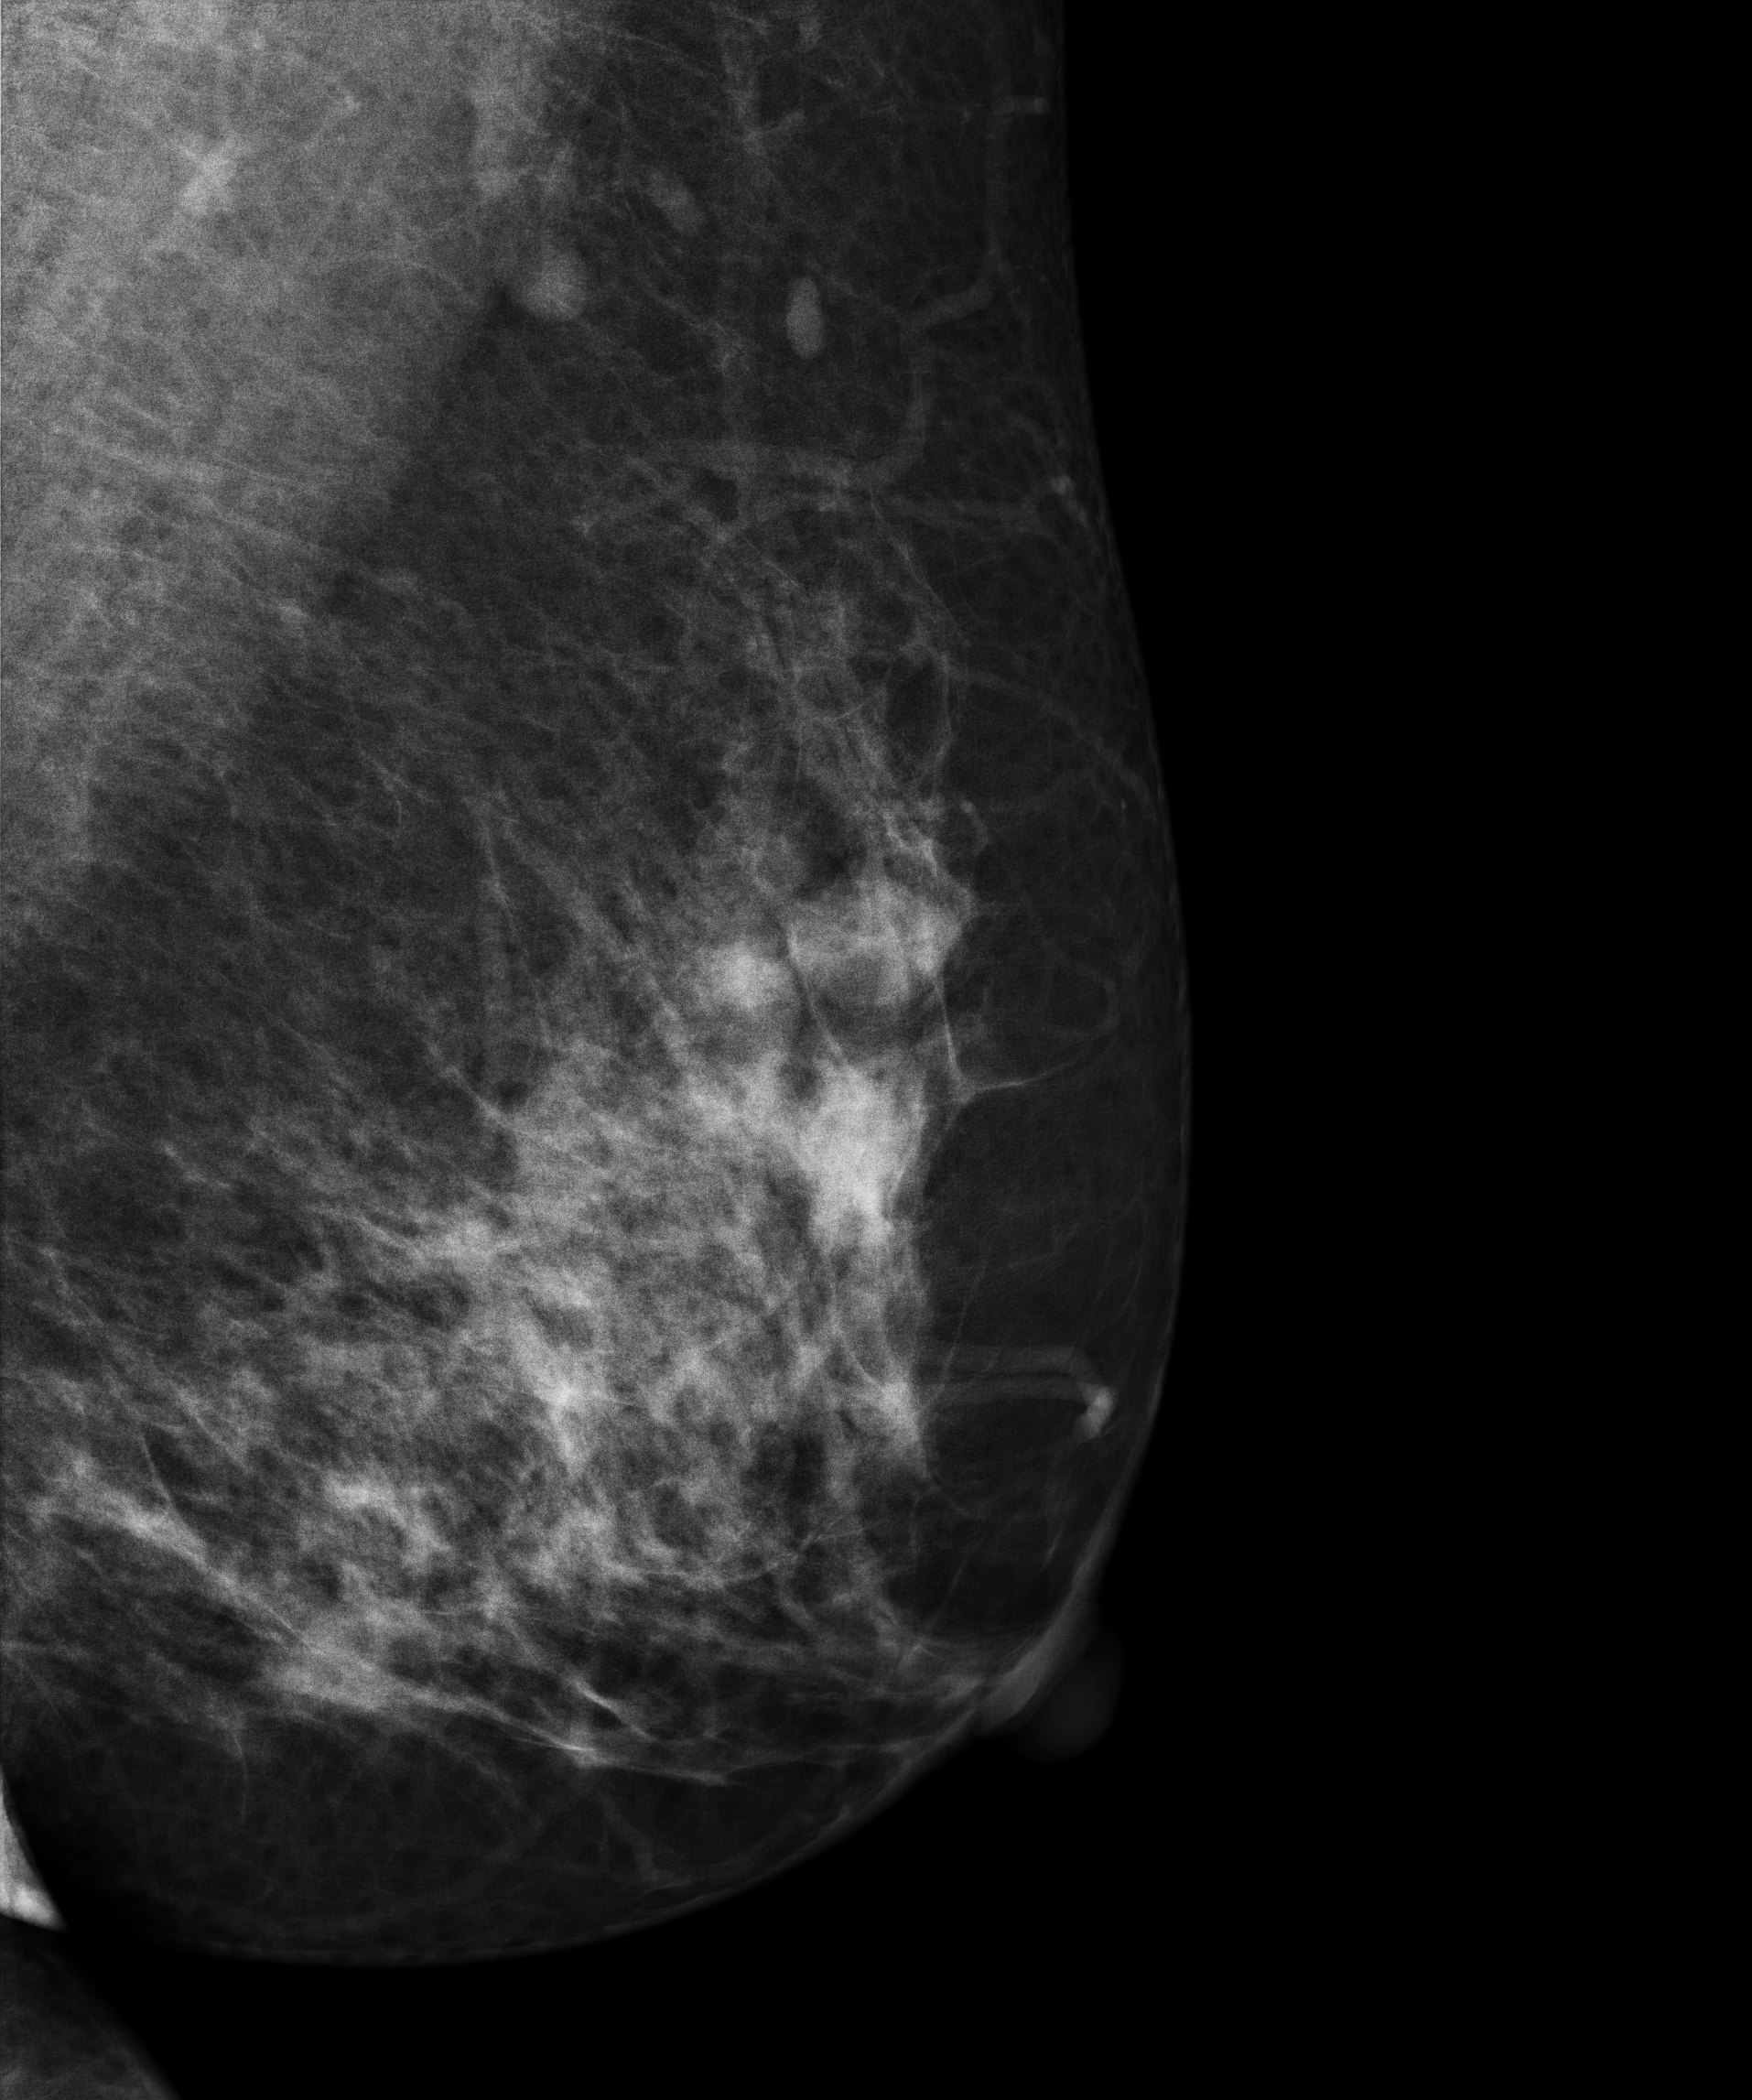
Left-breast mammogram, MLO. 34-year-old patient.
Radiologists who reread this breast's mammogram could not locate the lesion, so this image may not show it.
This breast has a mass, biopsy-proven benign.